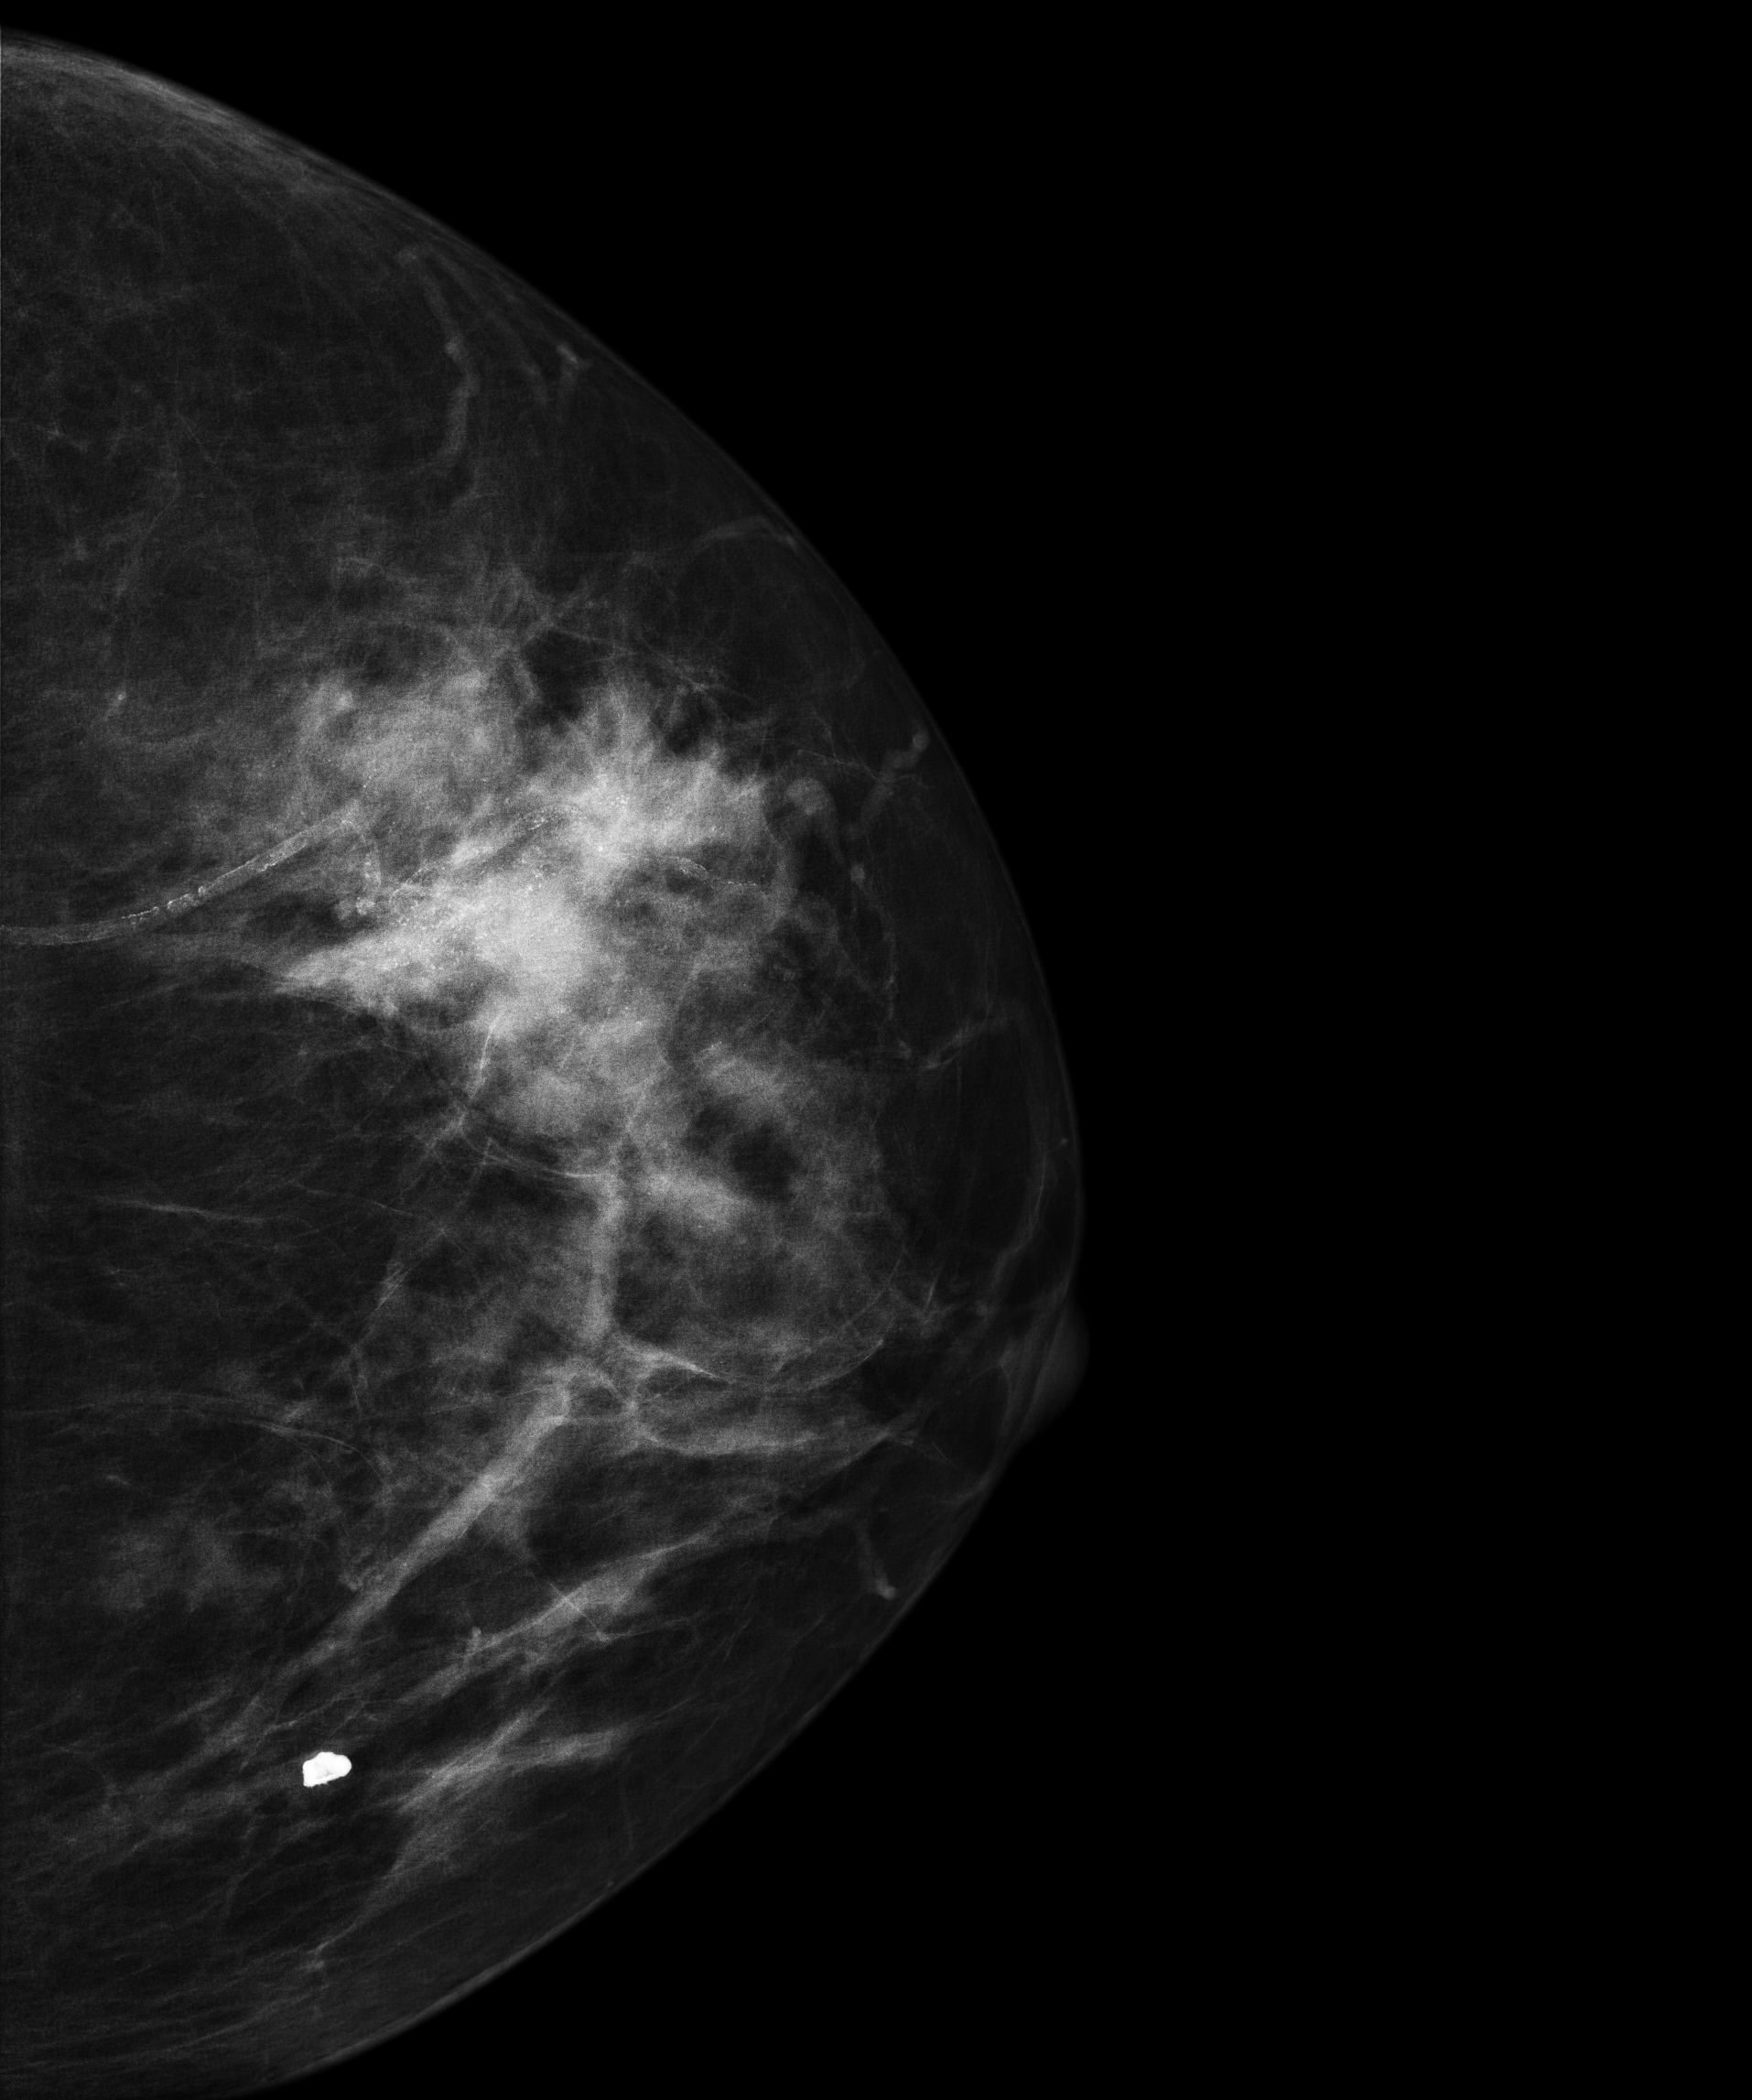
Digital mammography. Left breast, cranio-caudal projection. 70-year-old patient.
This breast has a mass and calcifications, histologically confirmed malignant.